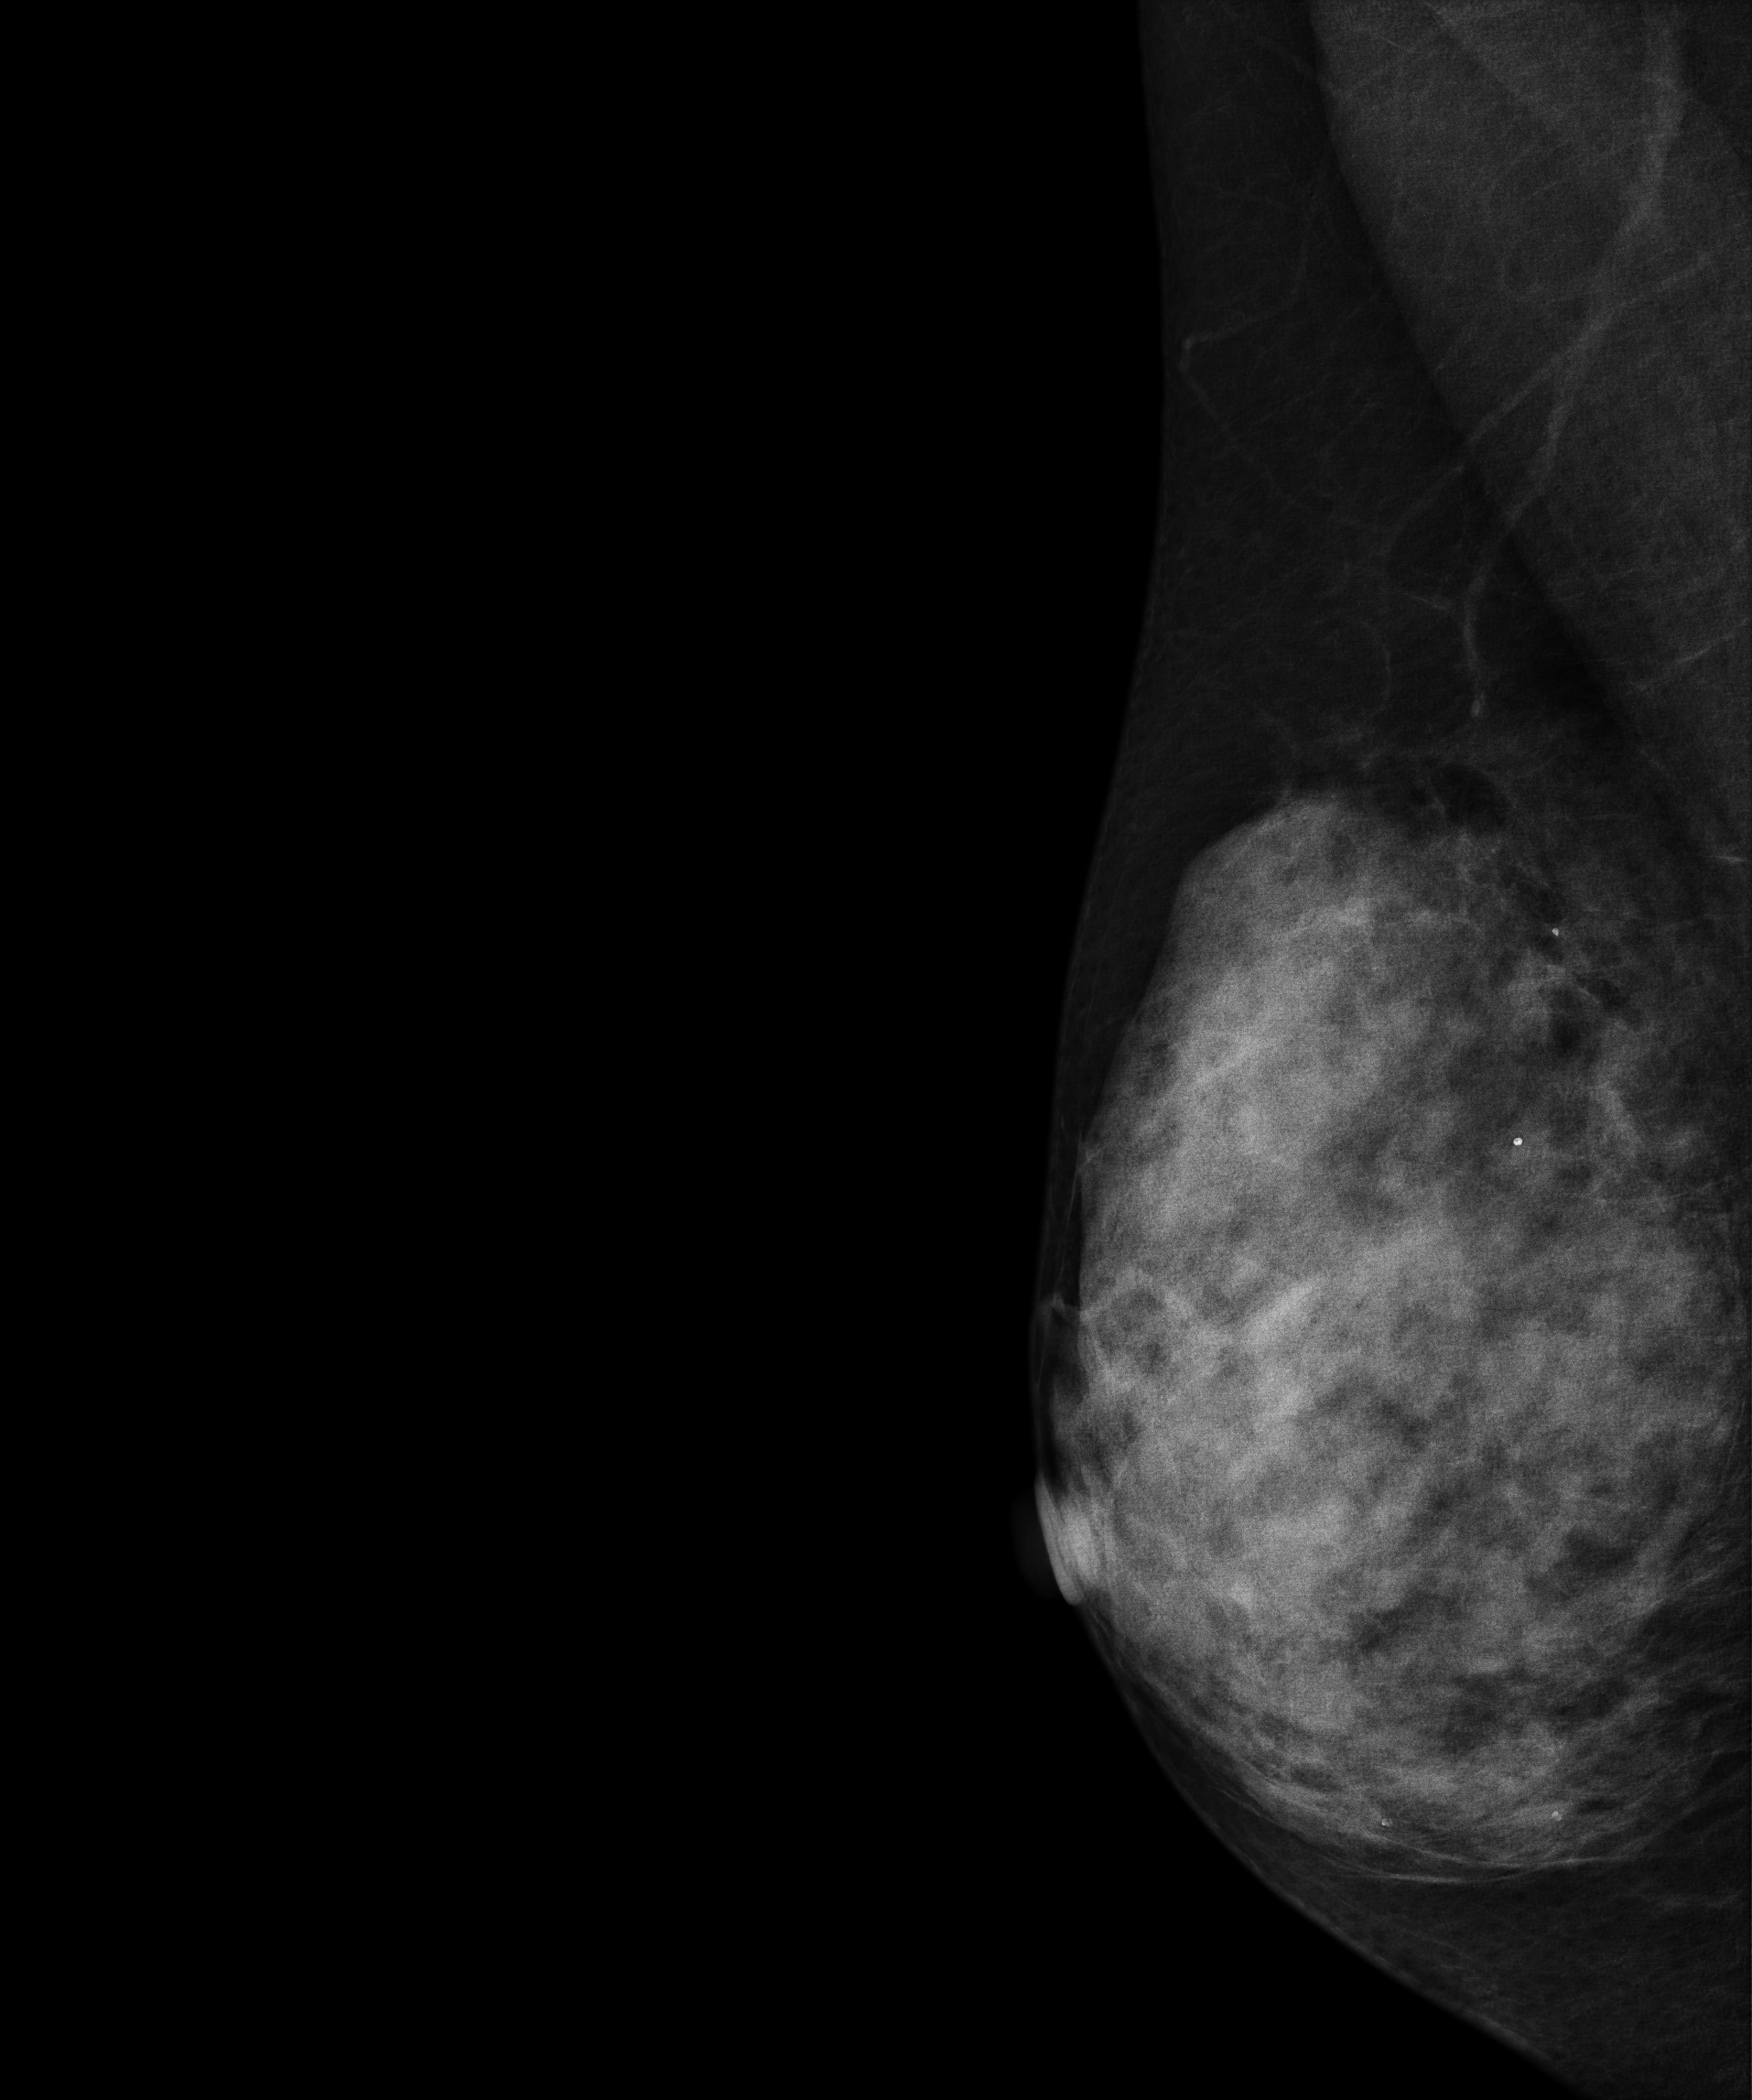
Right-breast mammogram, CC. 46-year-old patient.
Contralateral breast — no documented abnormality on this side.